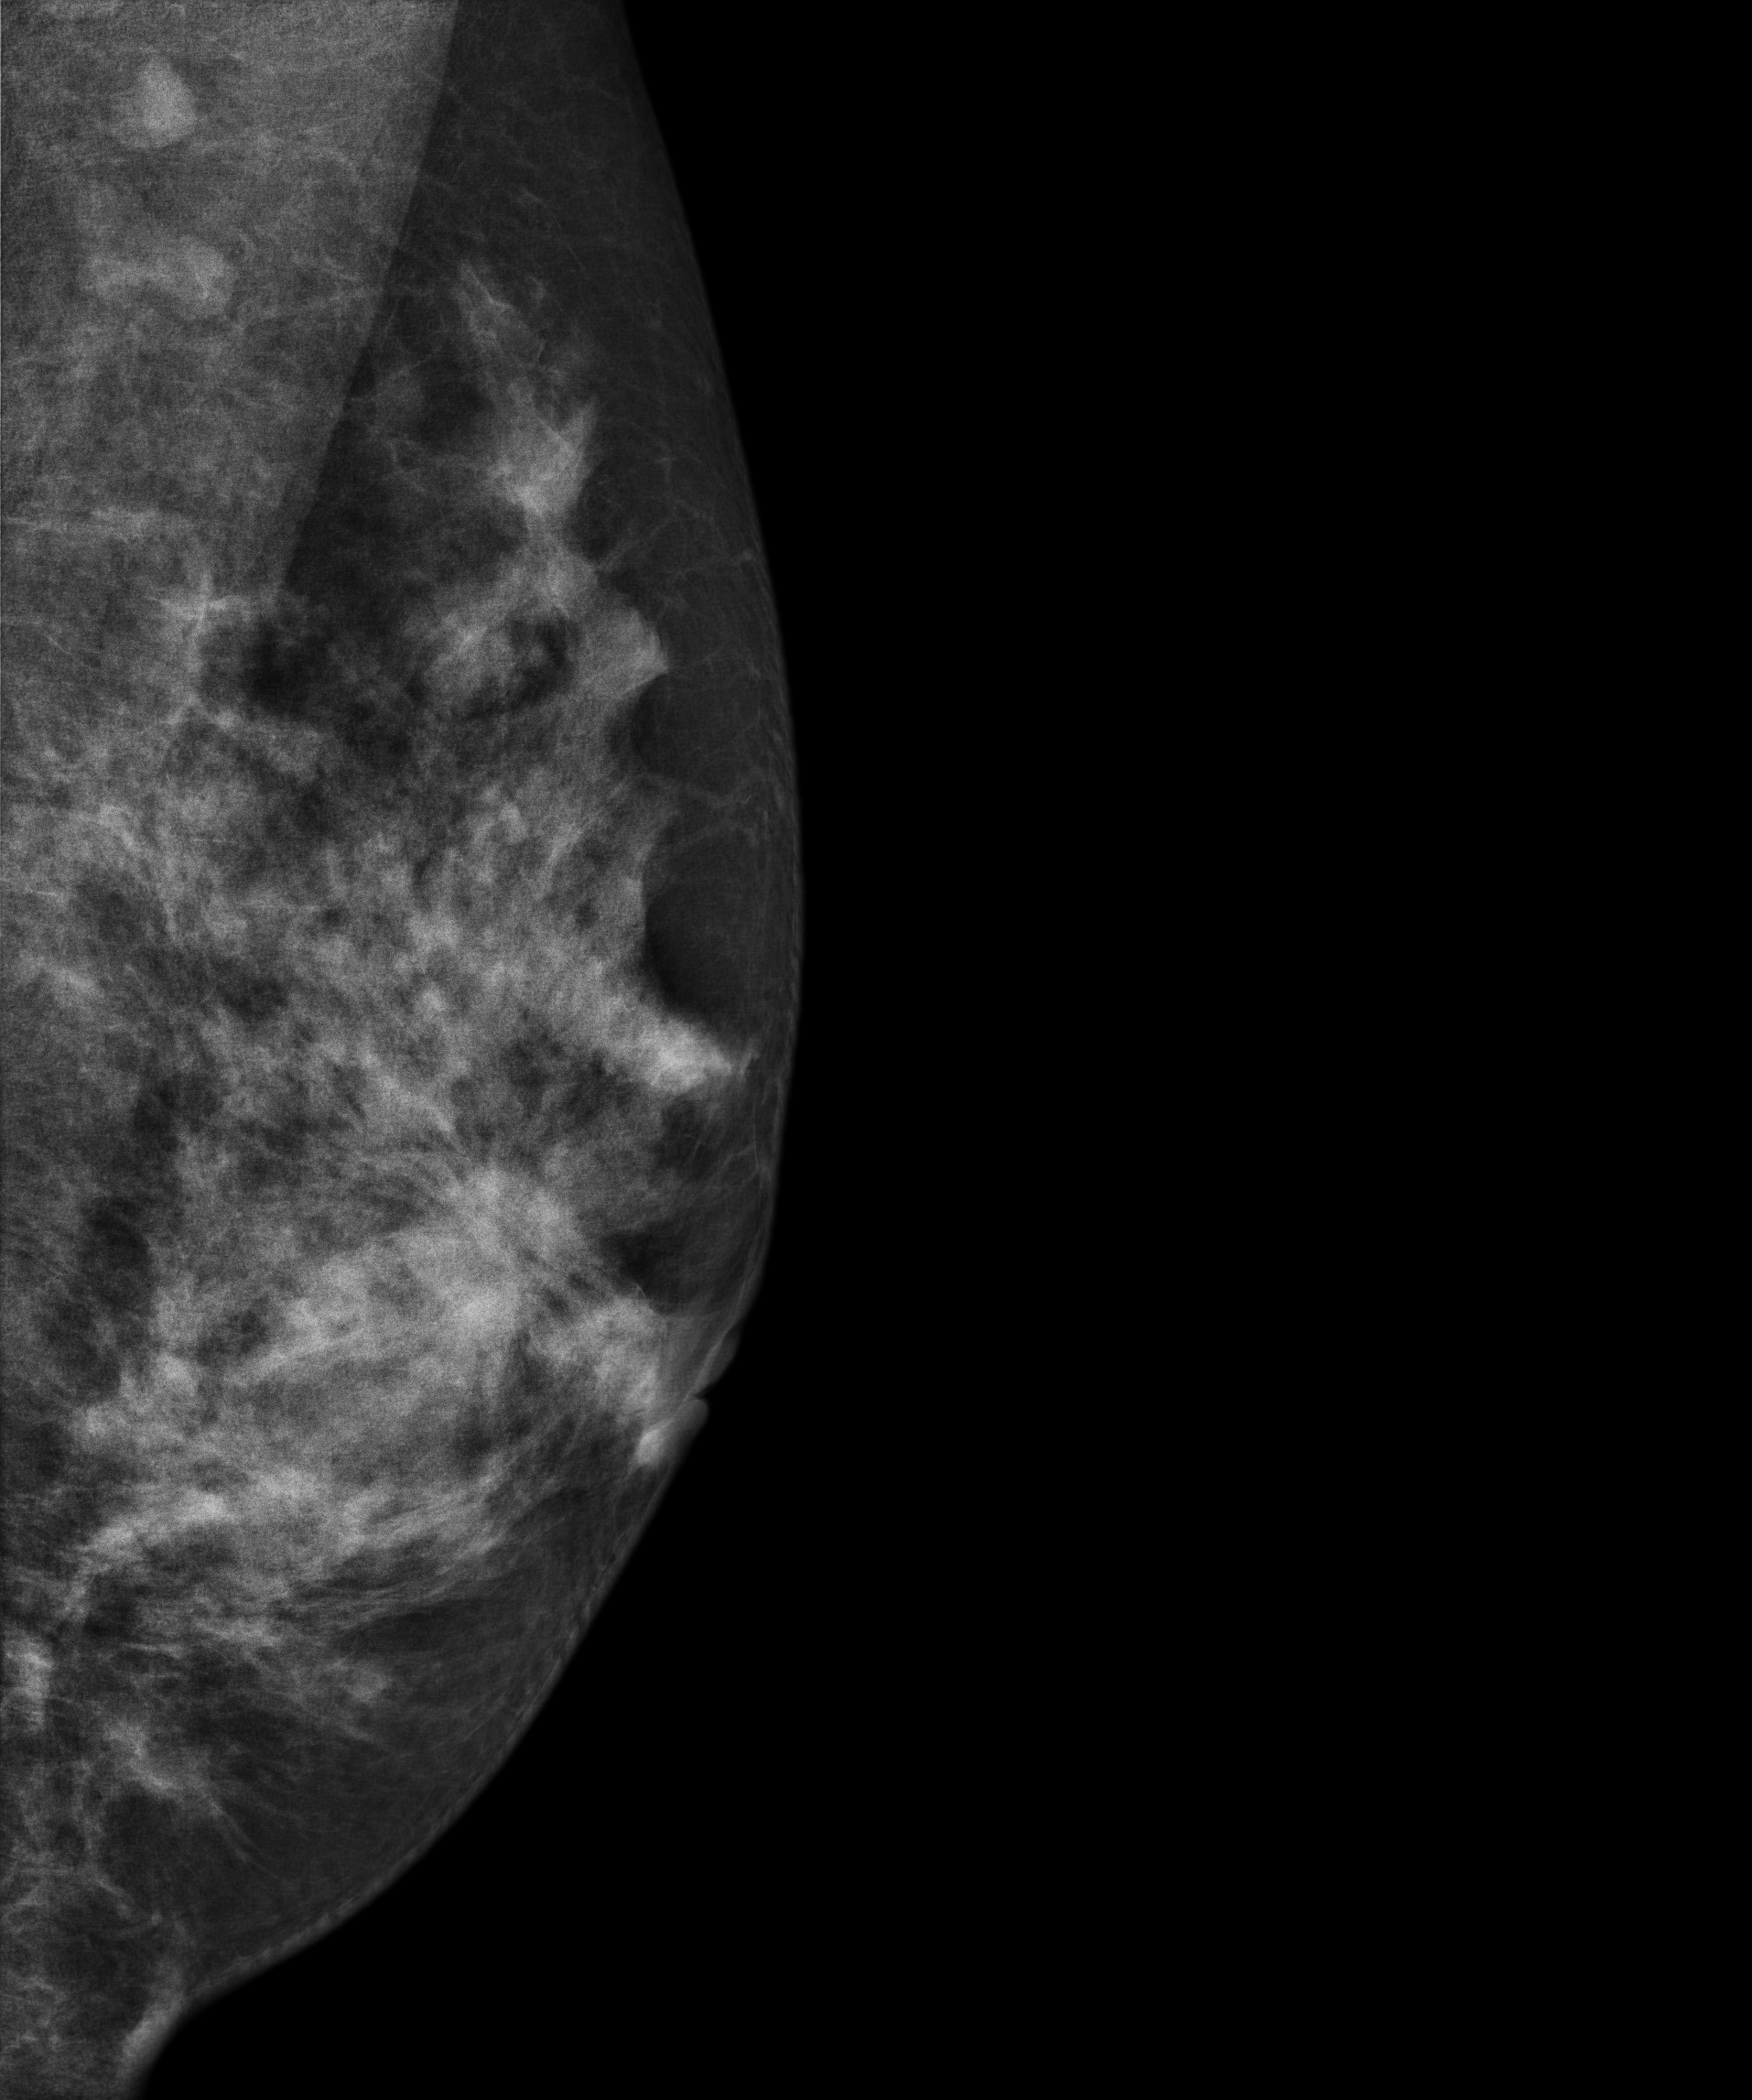
Left-breast mammogram, medio-lateral oblique. 45-year-old patient.
This breast has a mass, histologically confirmed malignant. Molecular subtype: luminal B.